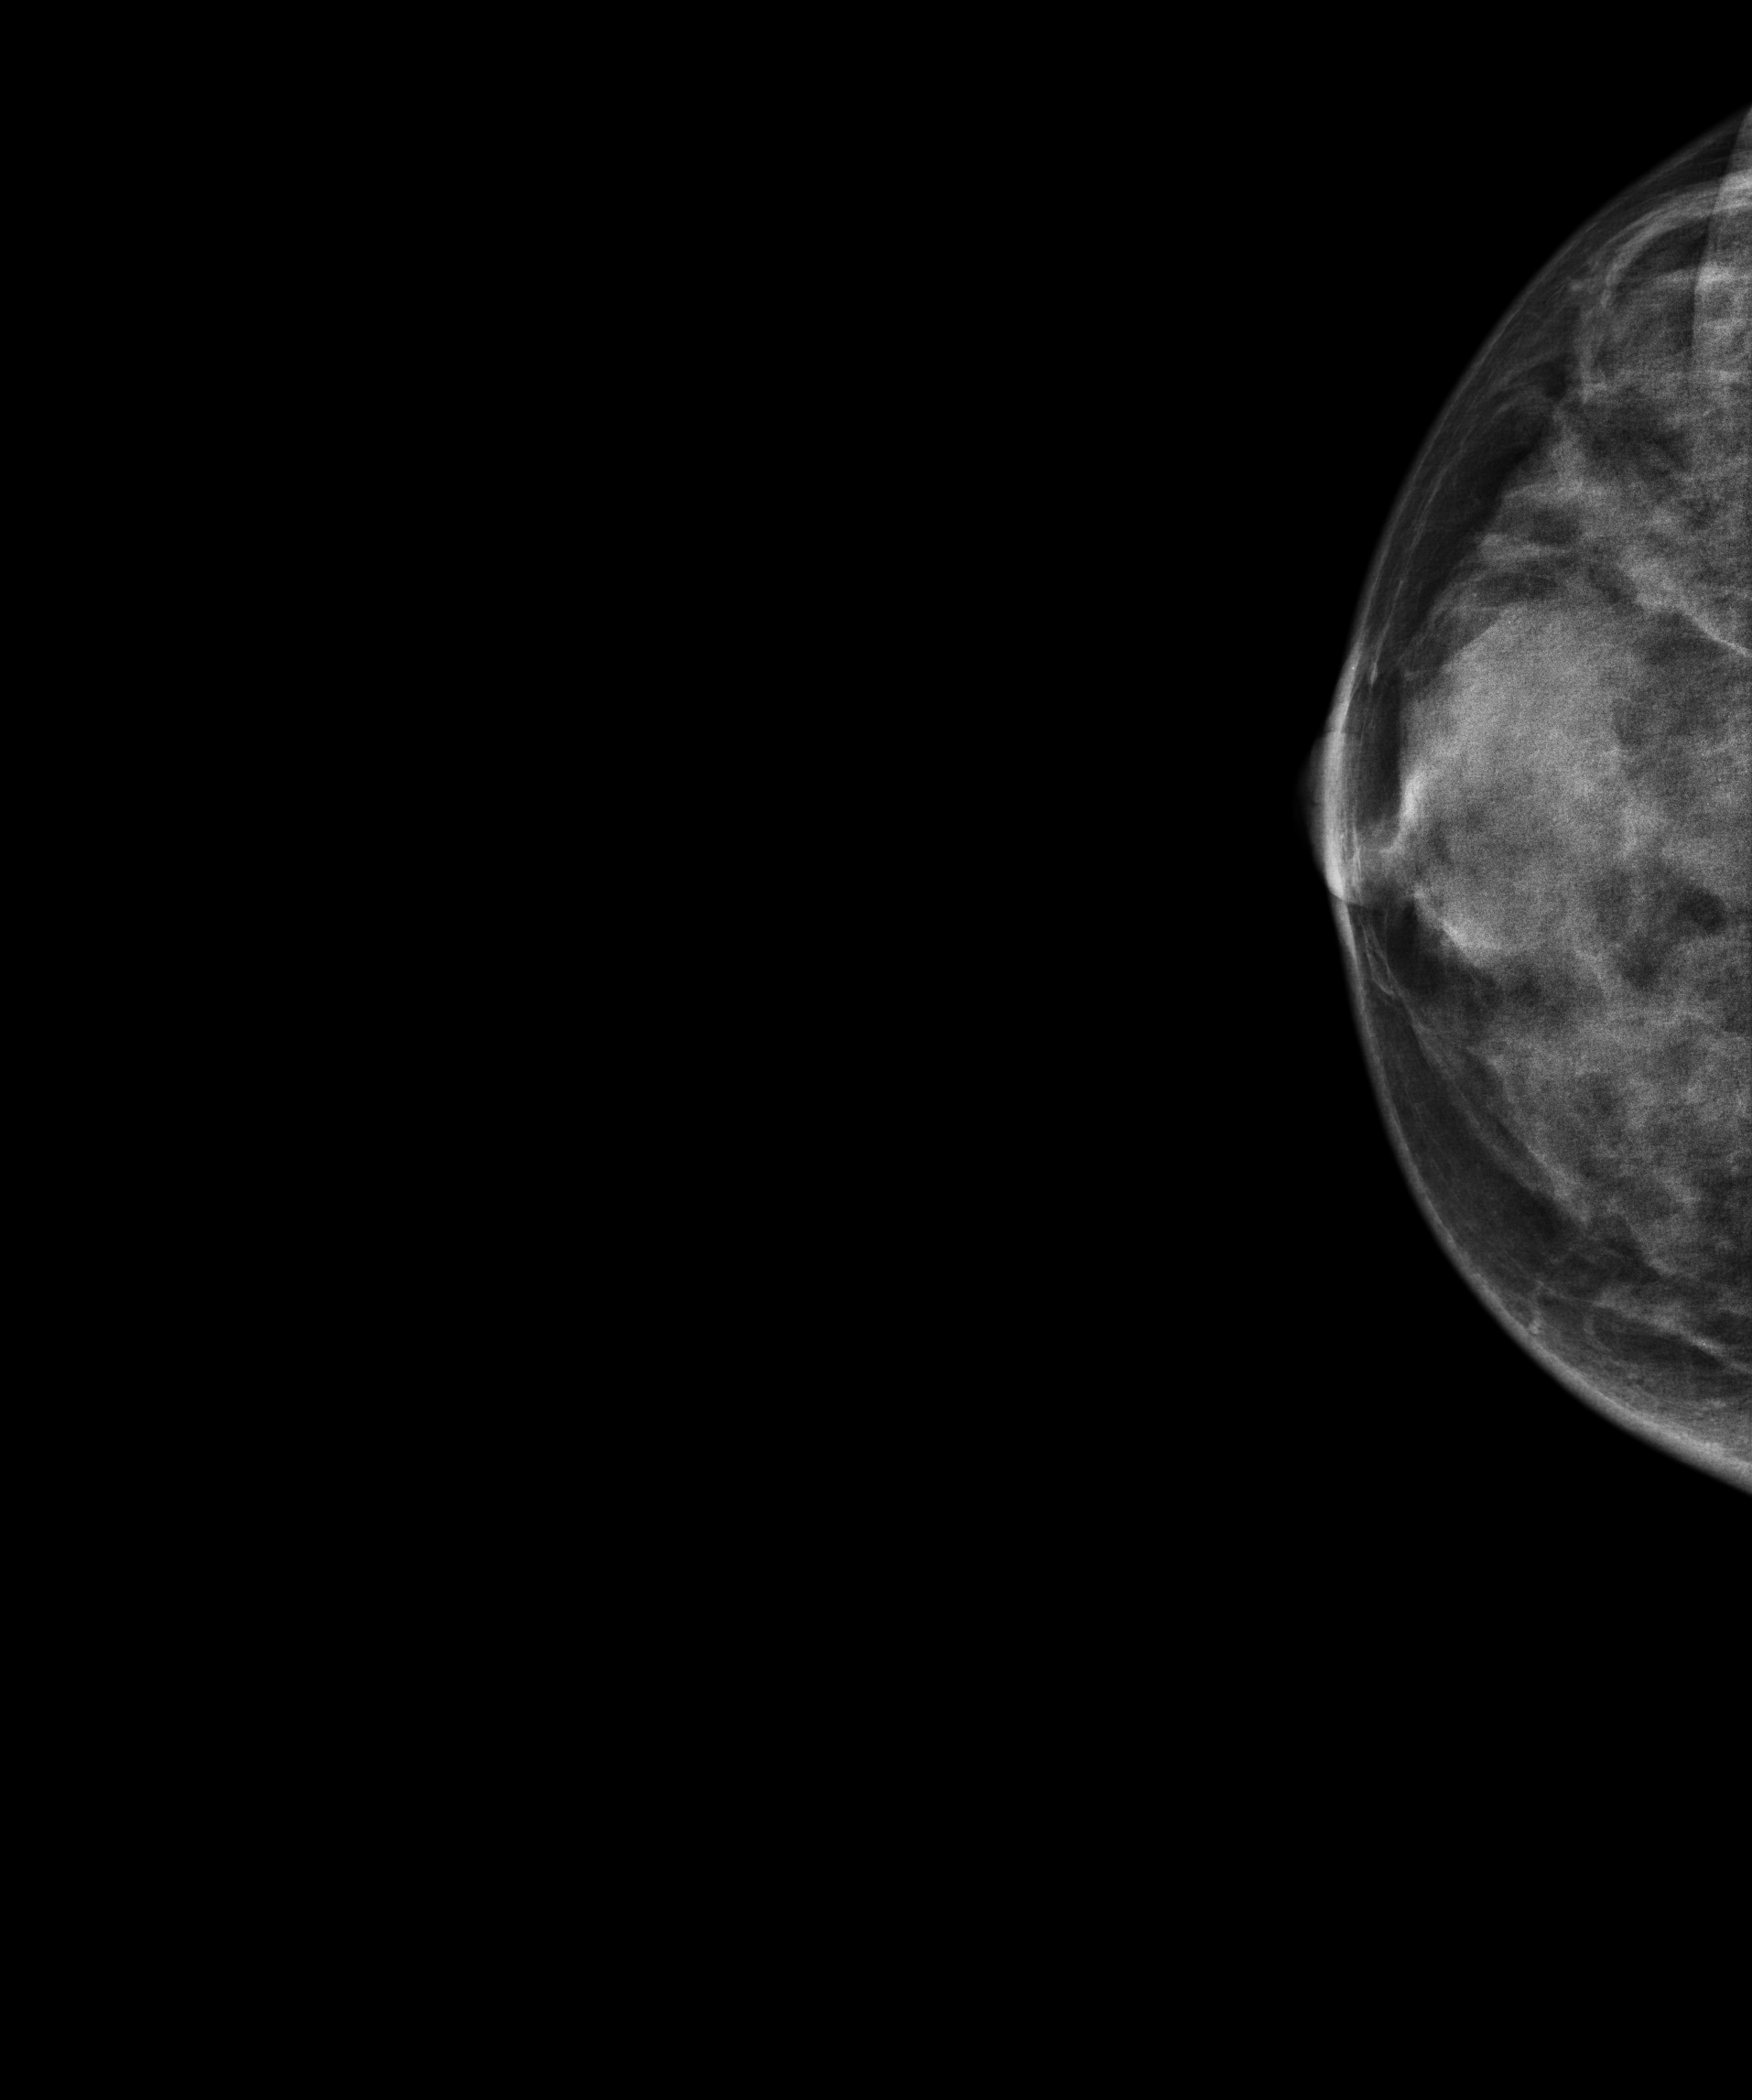
Mammogram — right CC. 27 y/o patient.
This breast has a mass, histologically confirmed malignant. Molecular subtype: luminal B.